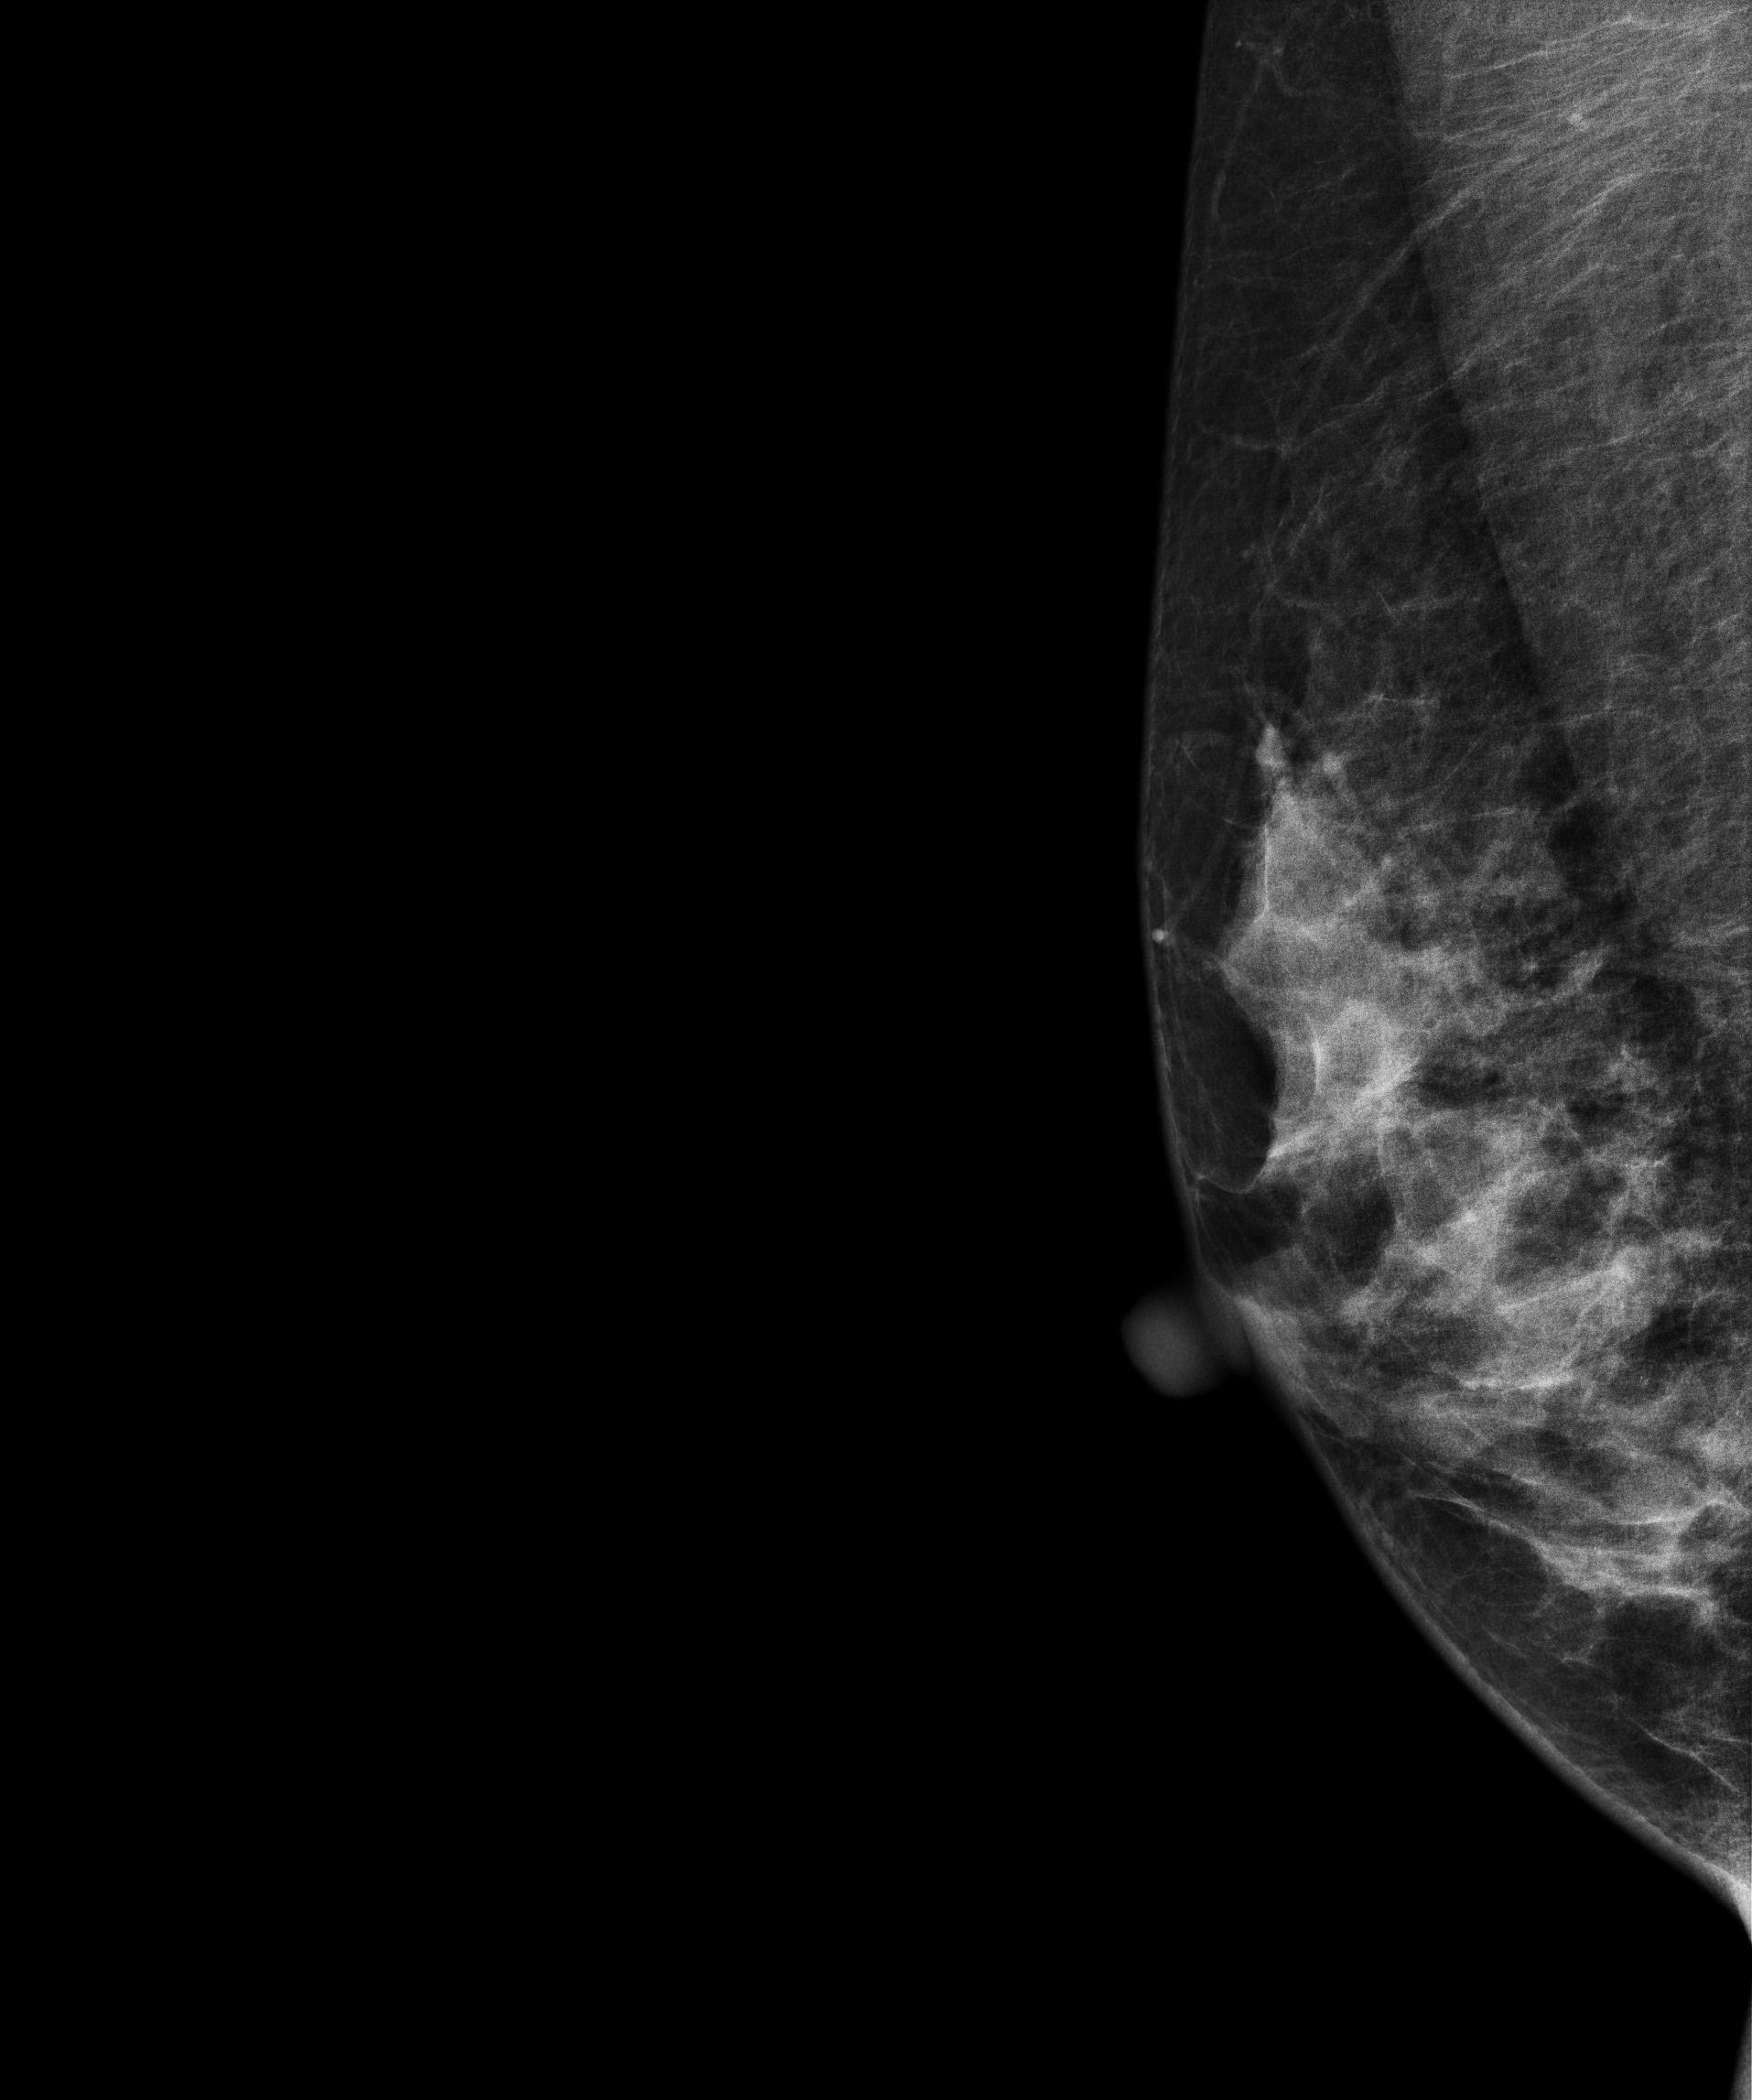
Mammogram, right breast, medio-lateral oblique view. Patient age 43.
Contralateral breast — no documented abnormality on this side.